Left-breast mammogram, medio-lateral oblique. Patient age 47.
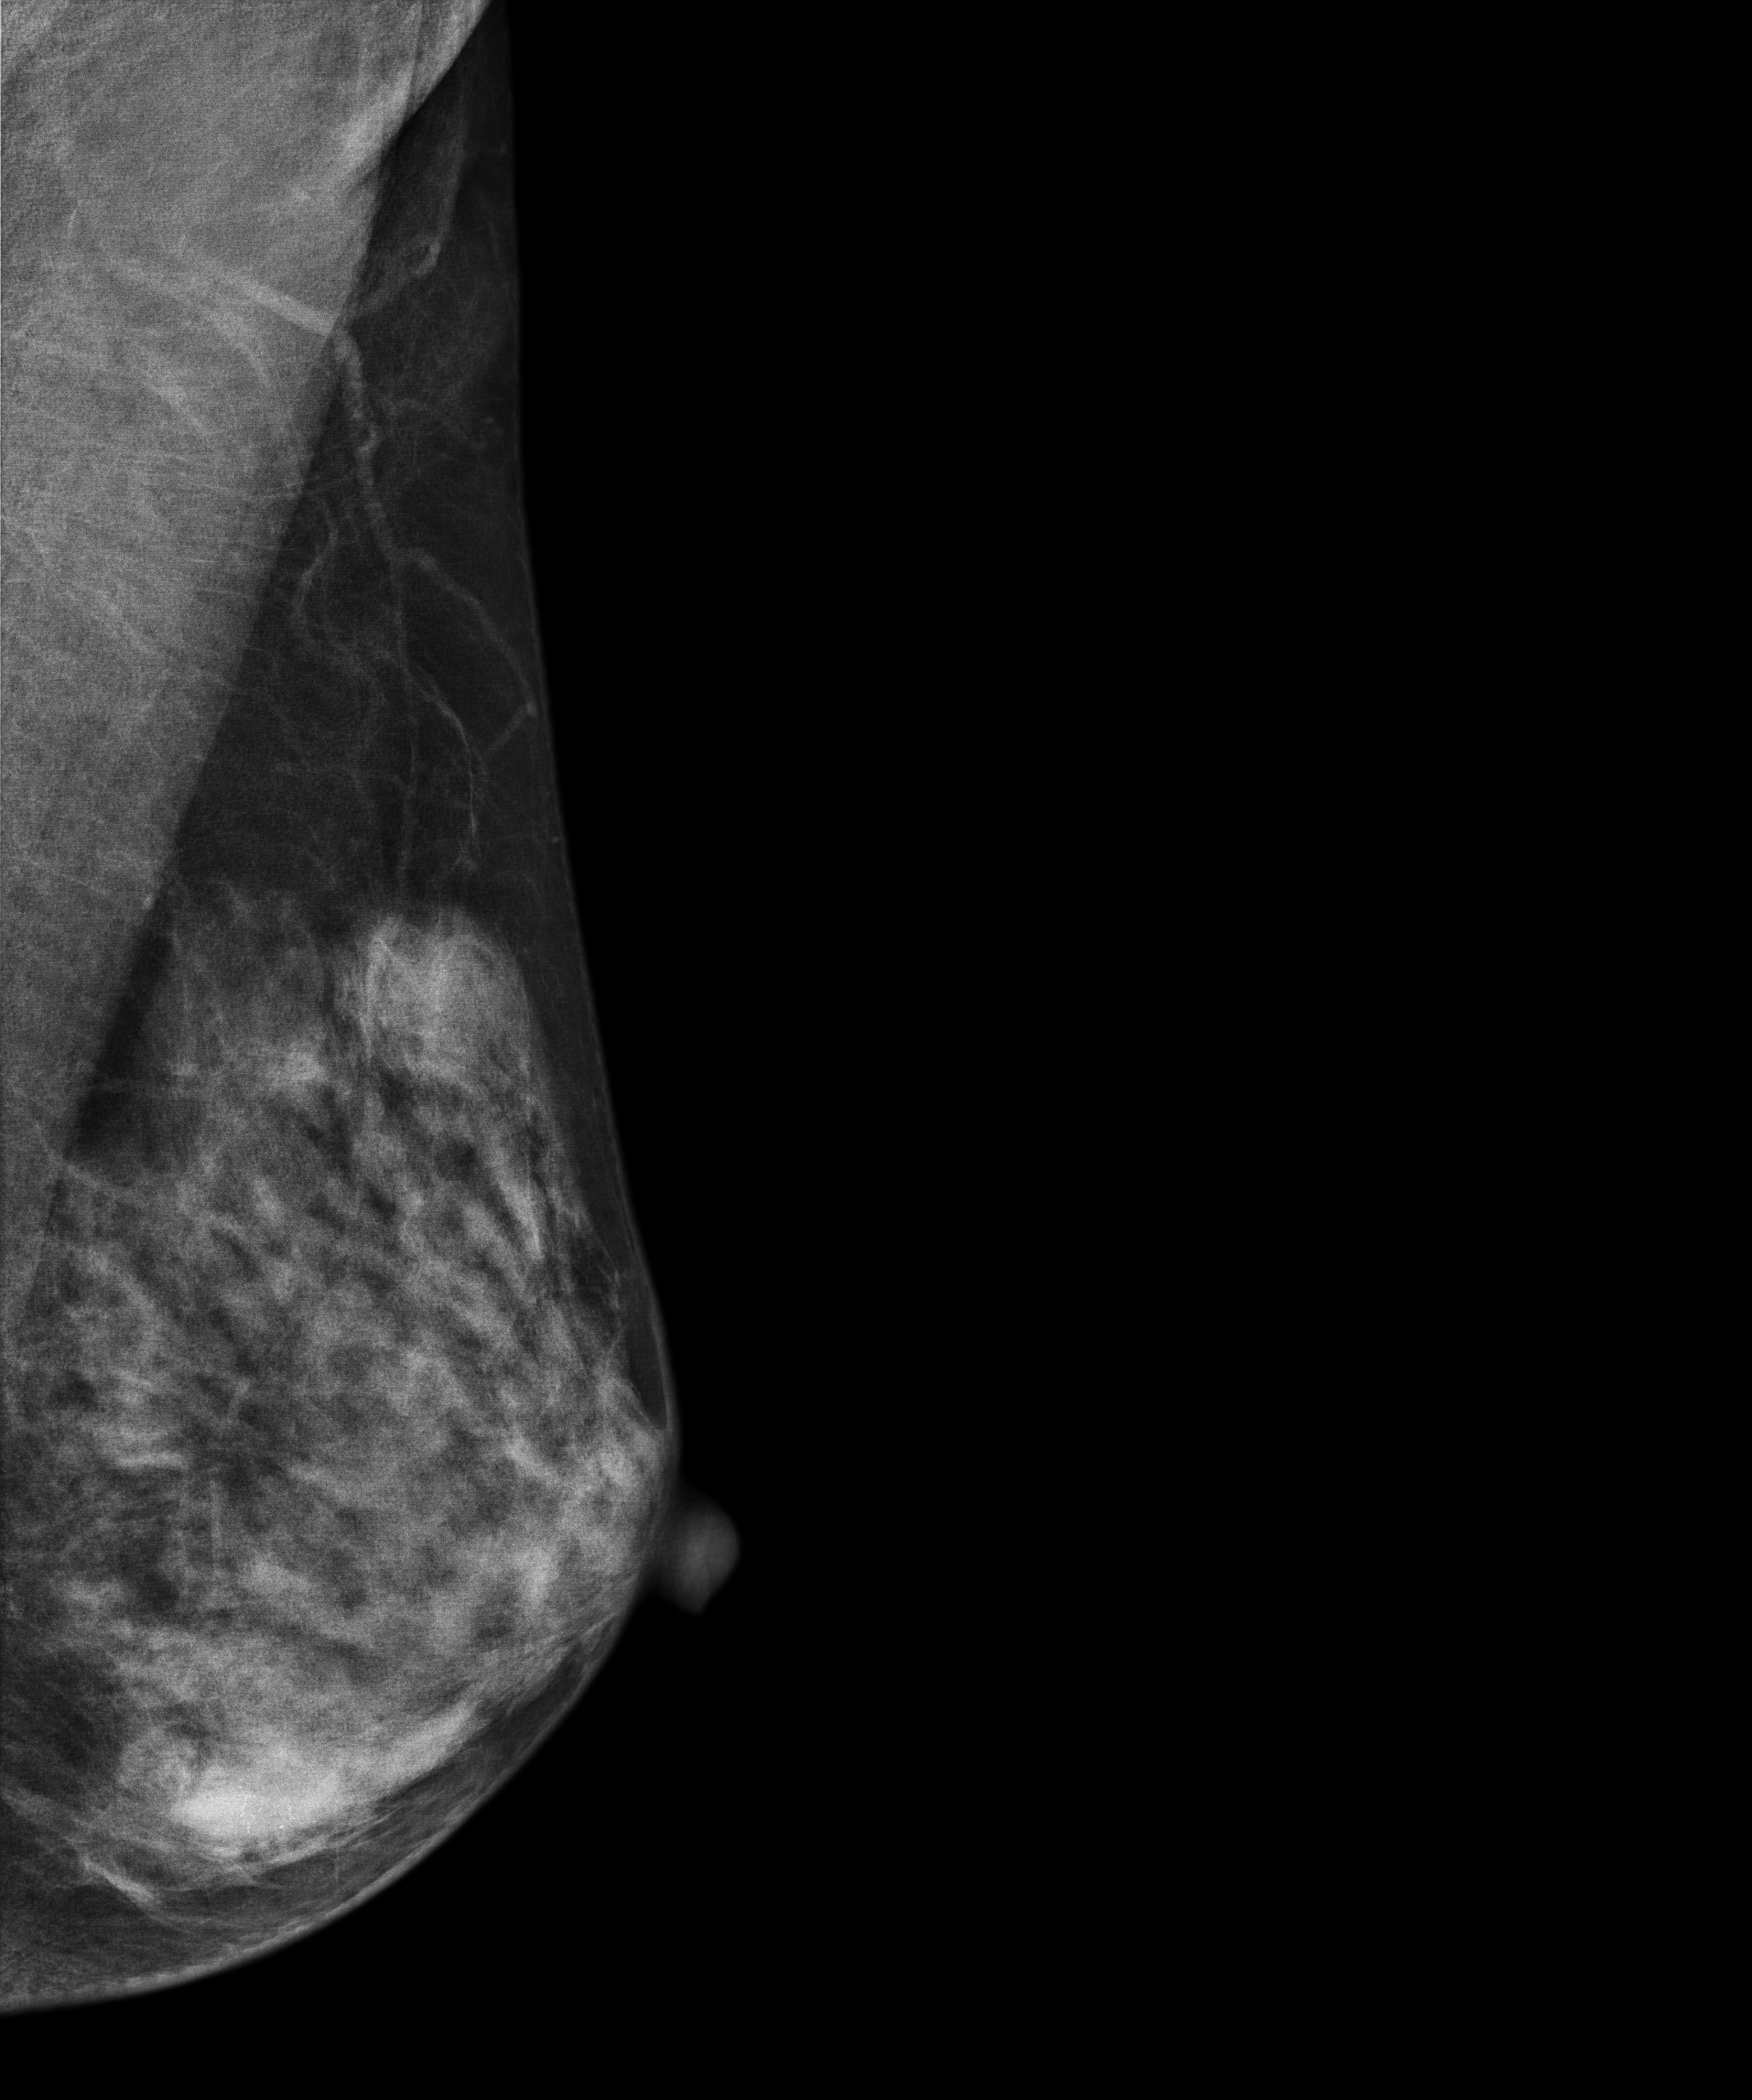
This breast has a mass and calcifications, biopsy-proven malignant. Molecular subtype: luminal B.